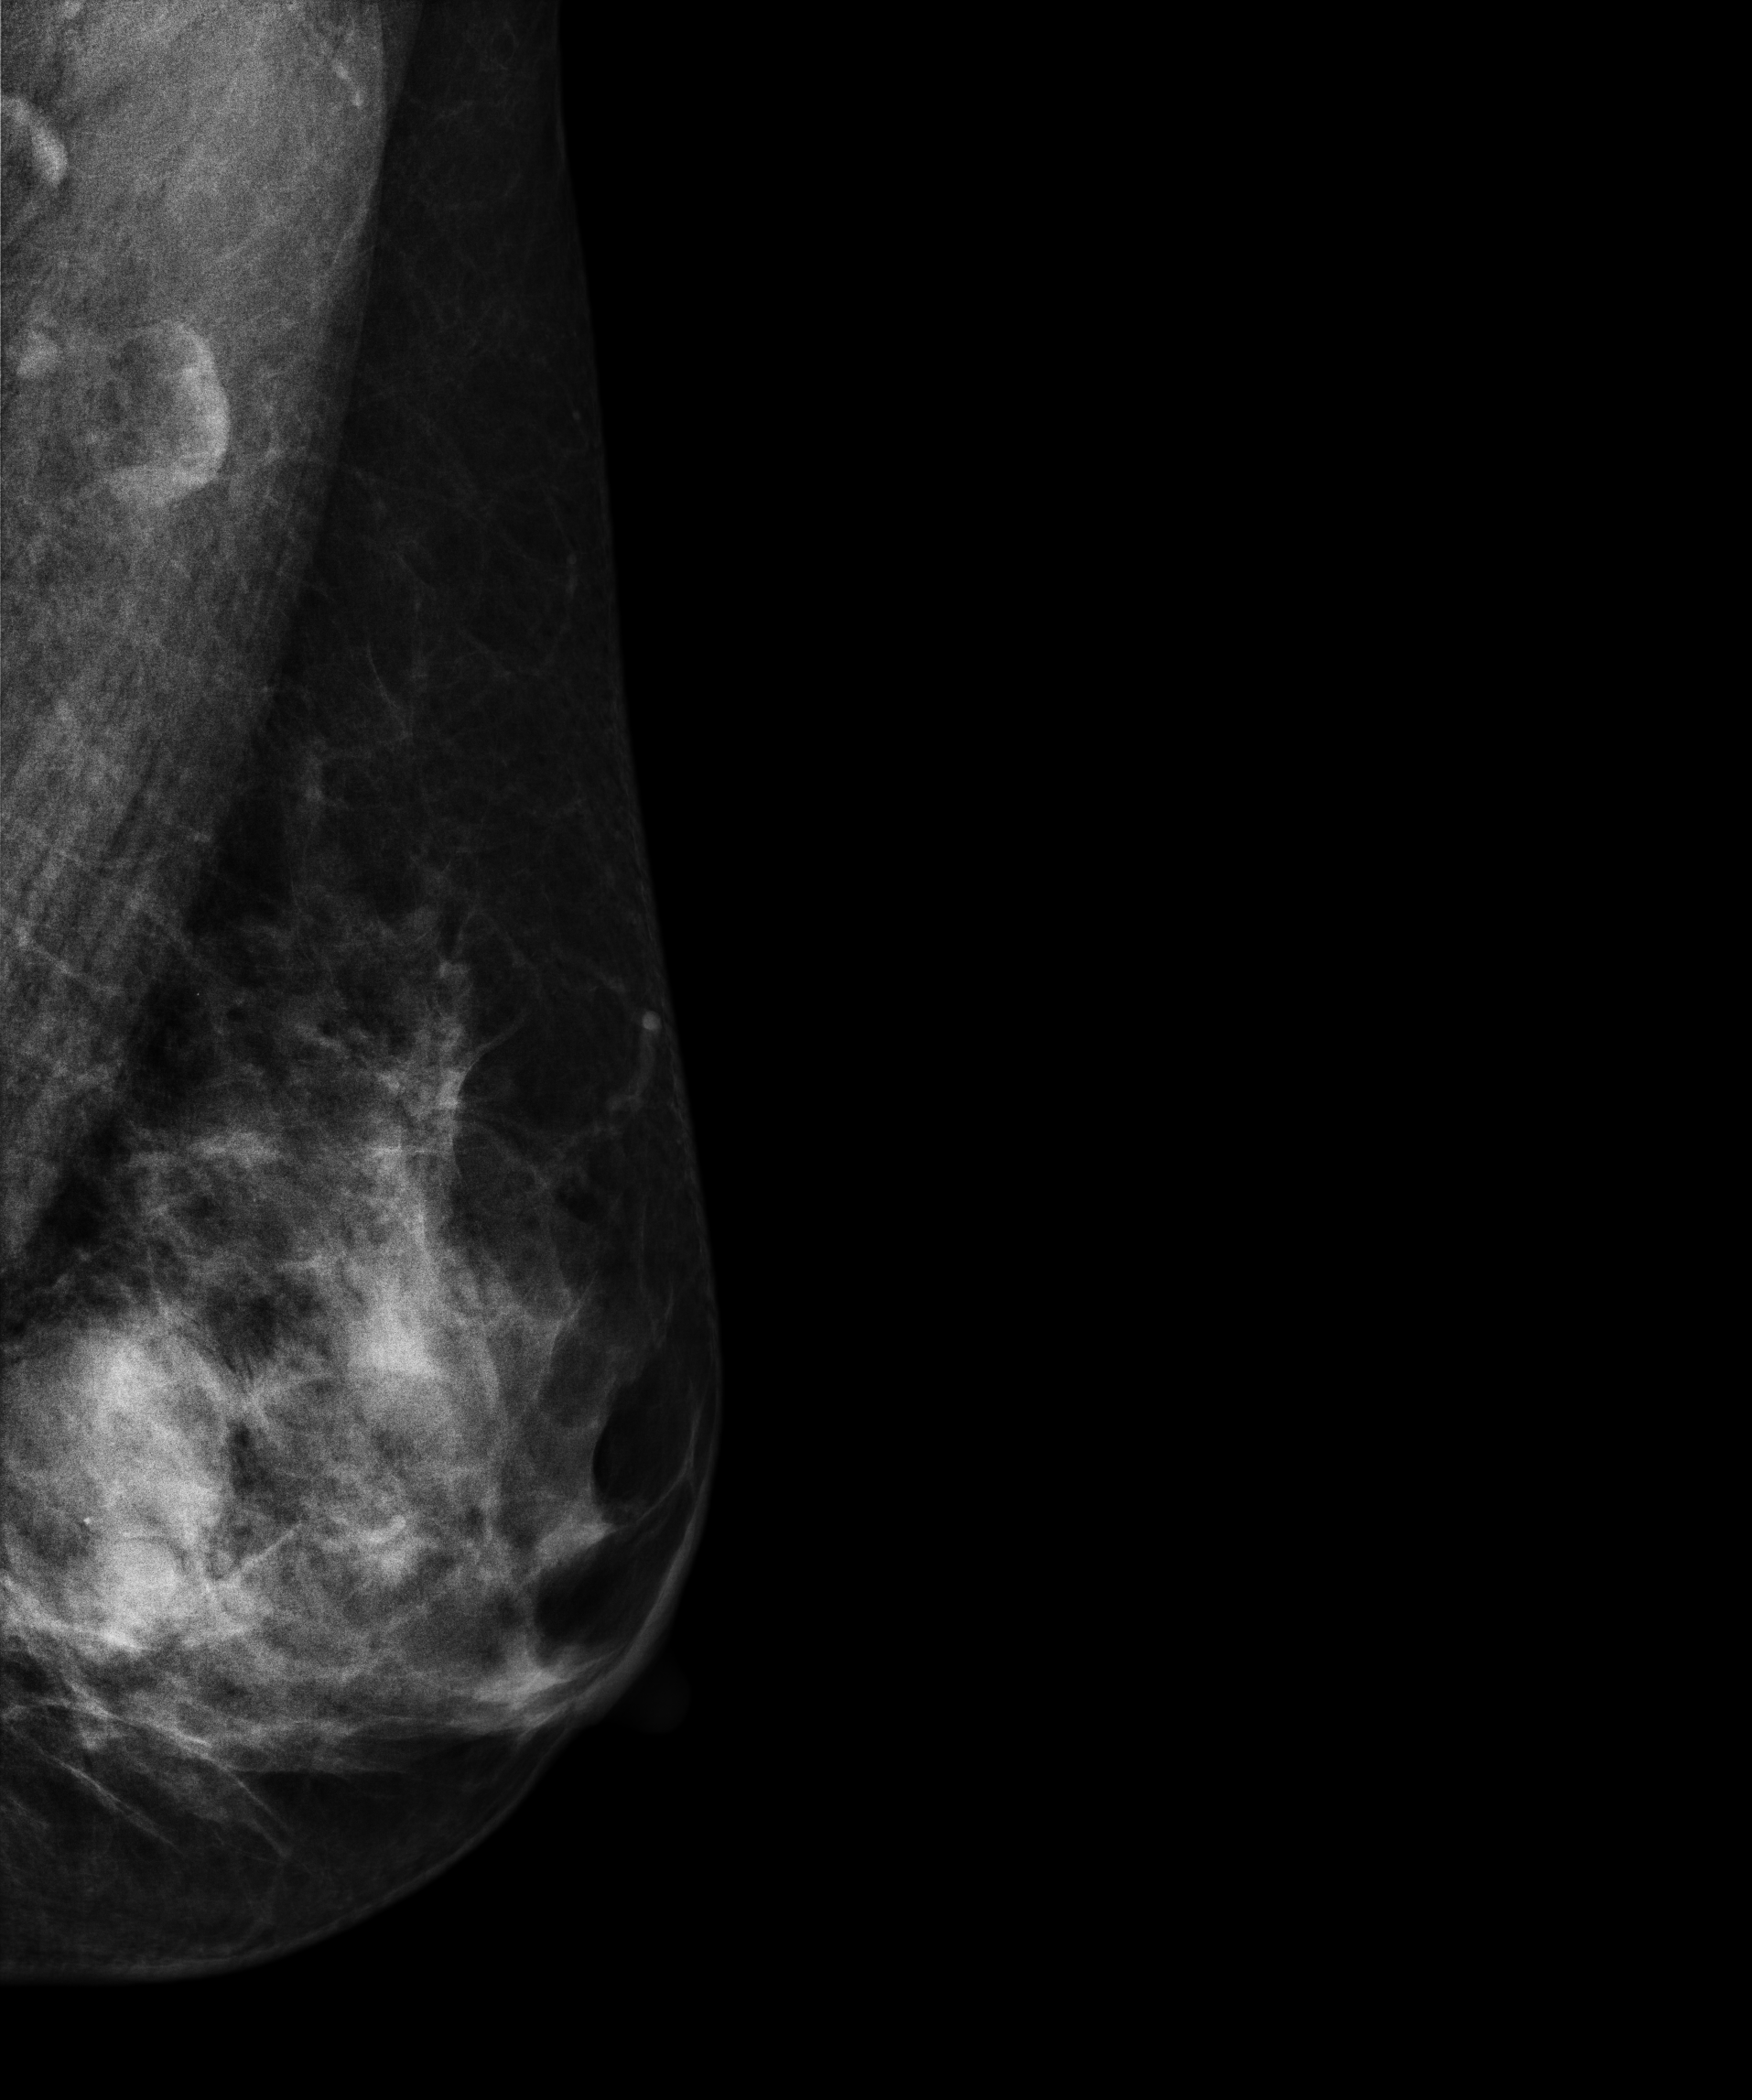
Mammogram, left breast, MLO view. 52 y/o patient.
This breast has a mass and calcifications, biopsy-proven benign.